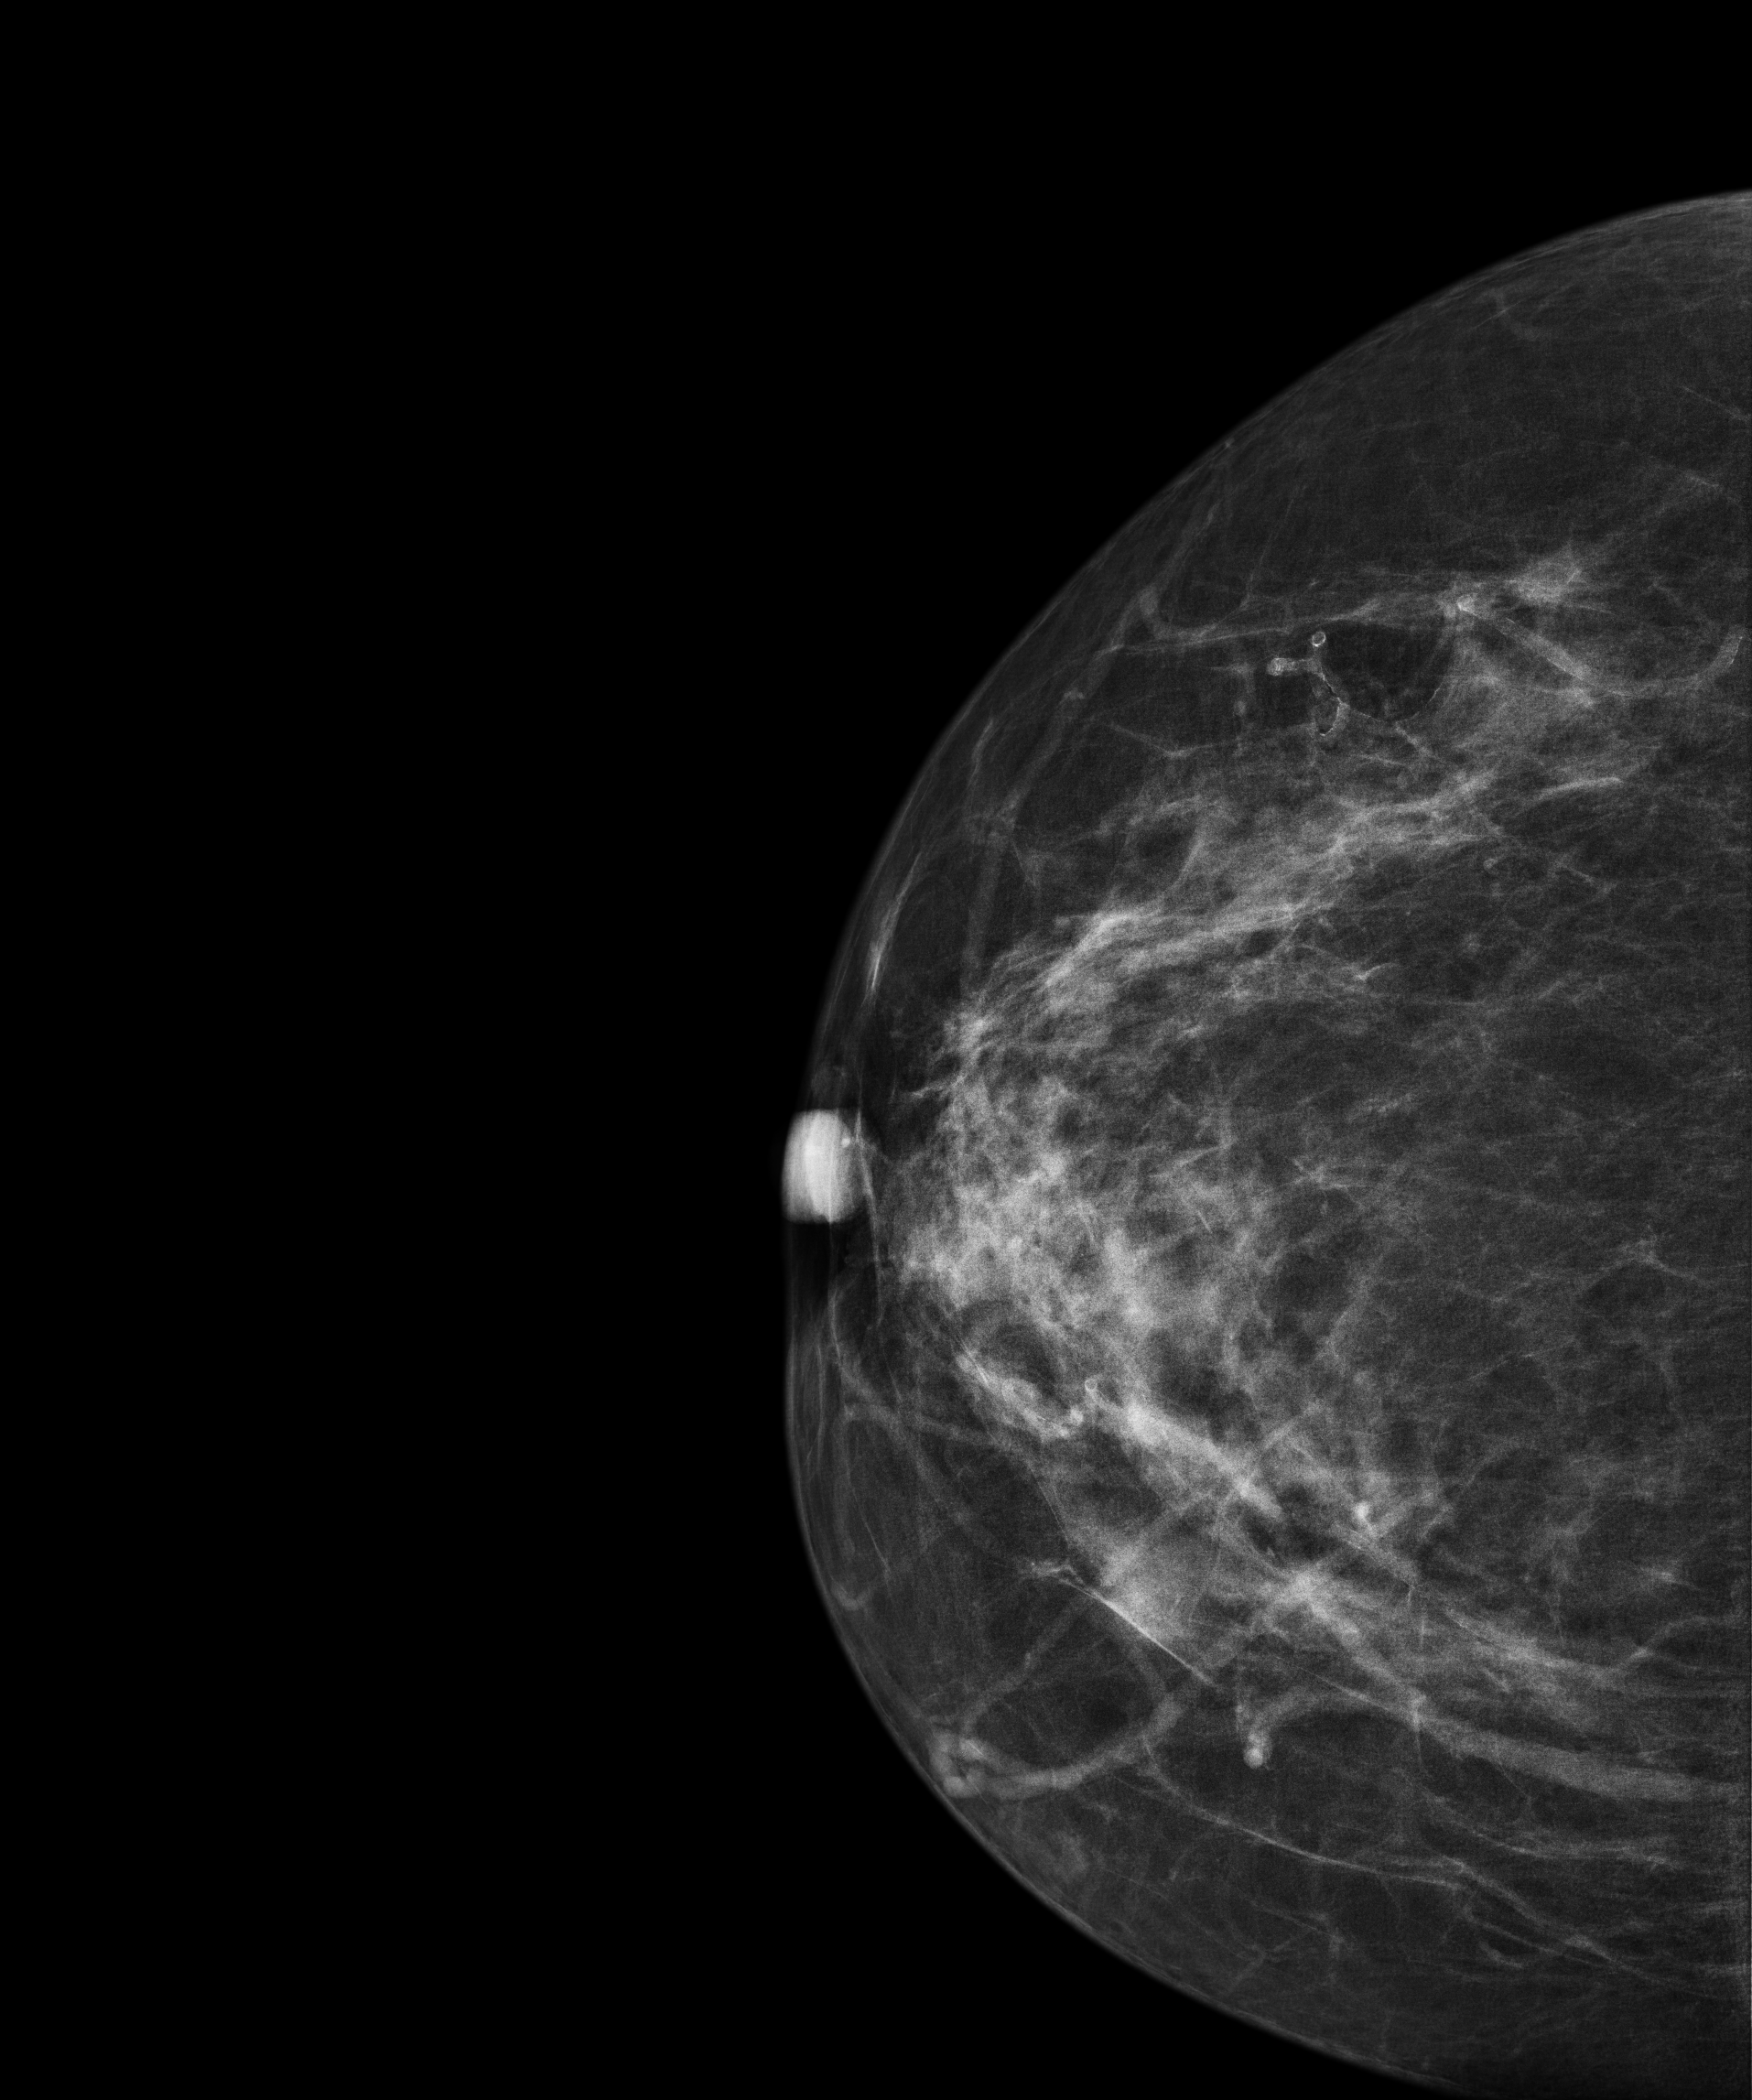
Mammogram — right CC. Patient age 66.
Contralateral breast — no documented abnormality on this side.